Cranio-caudal mammogram of the left breast. Patient age 40.
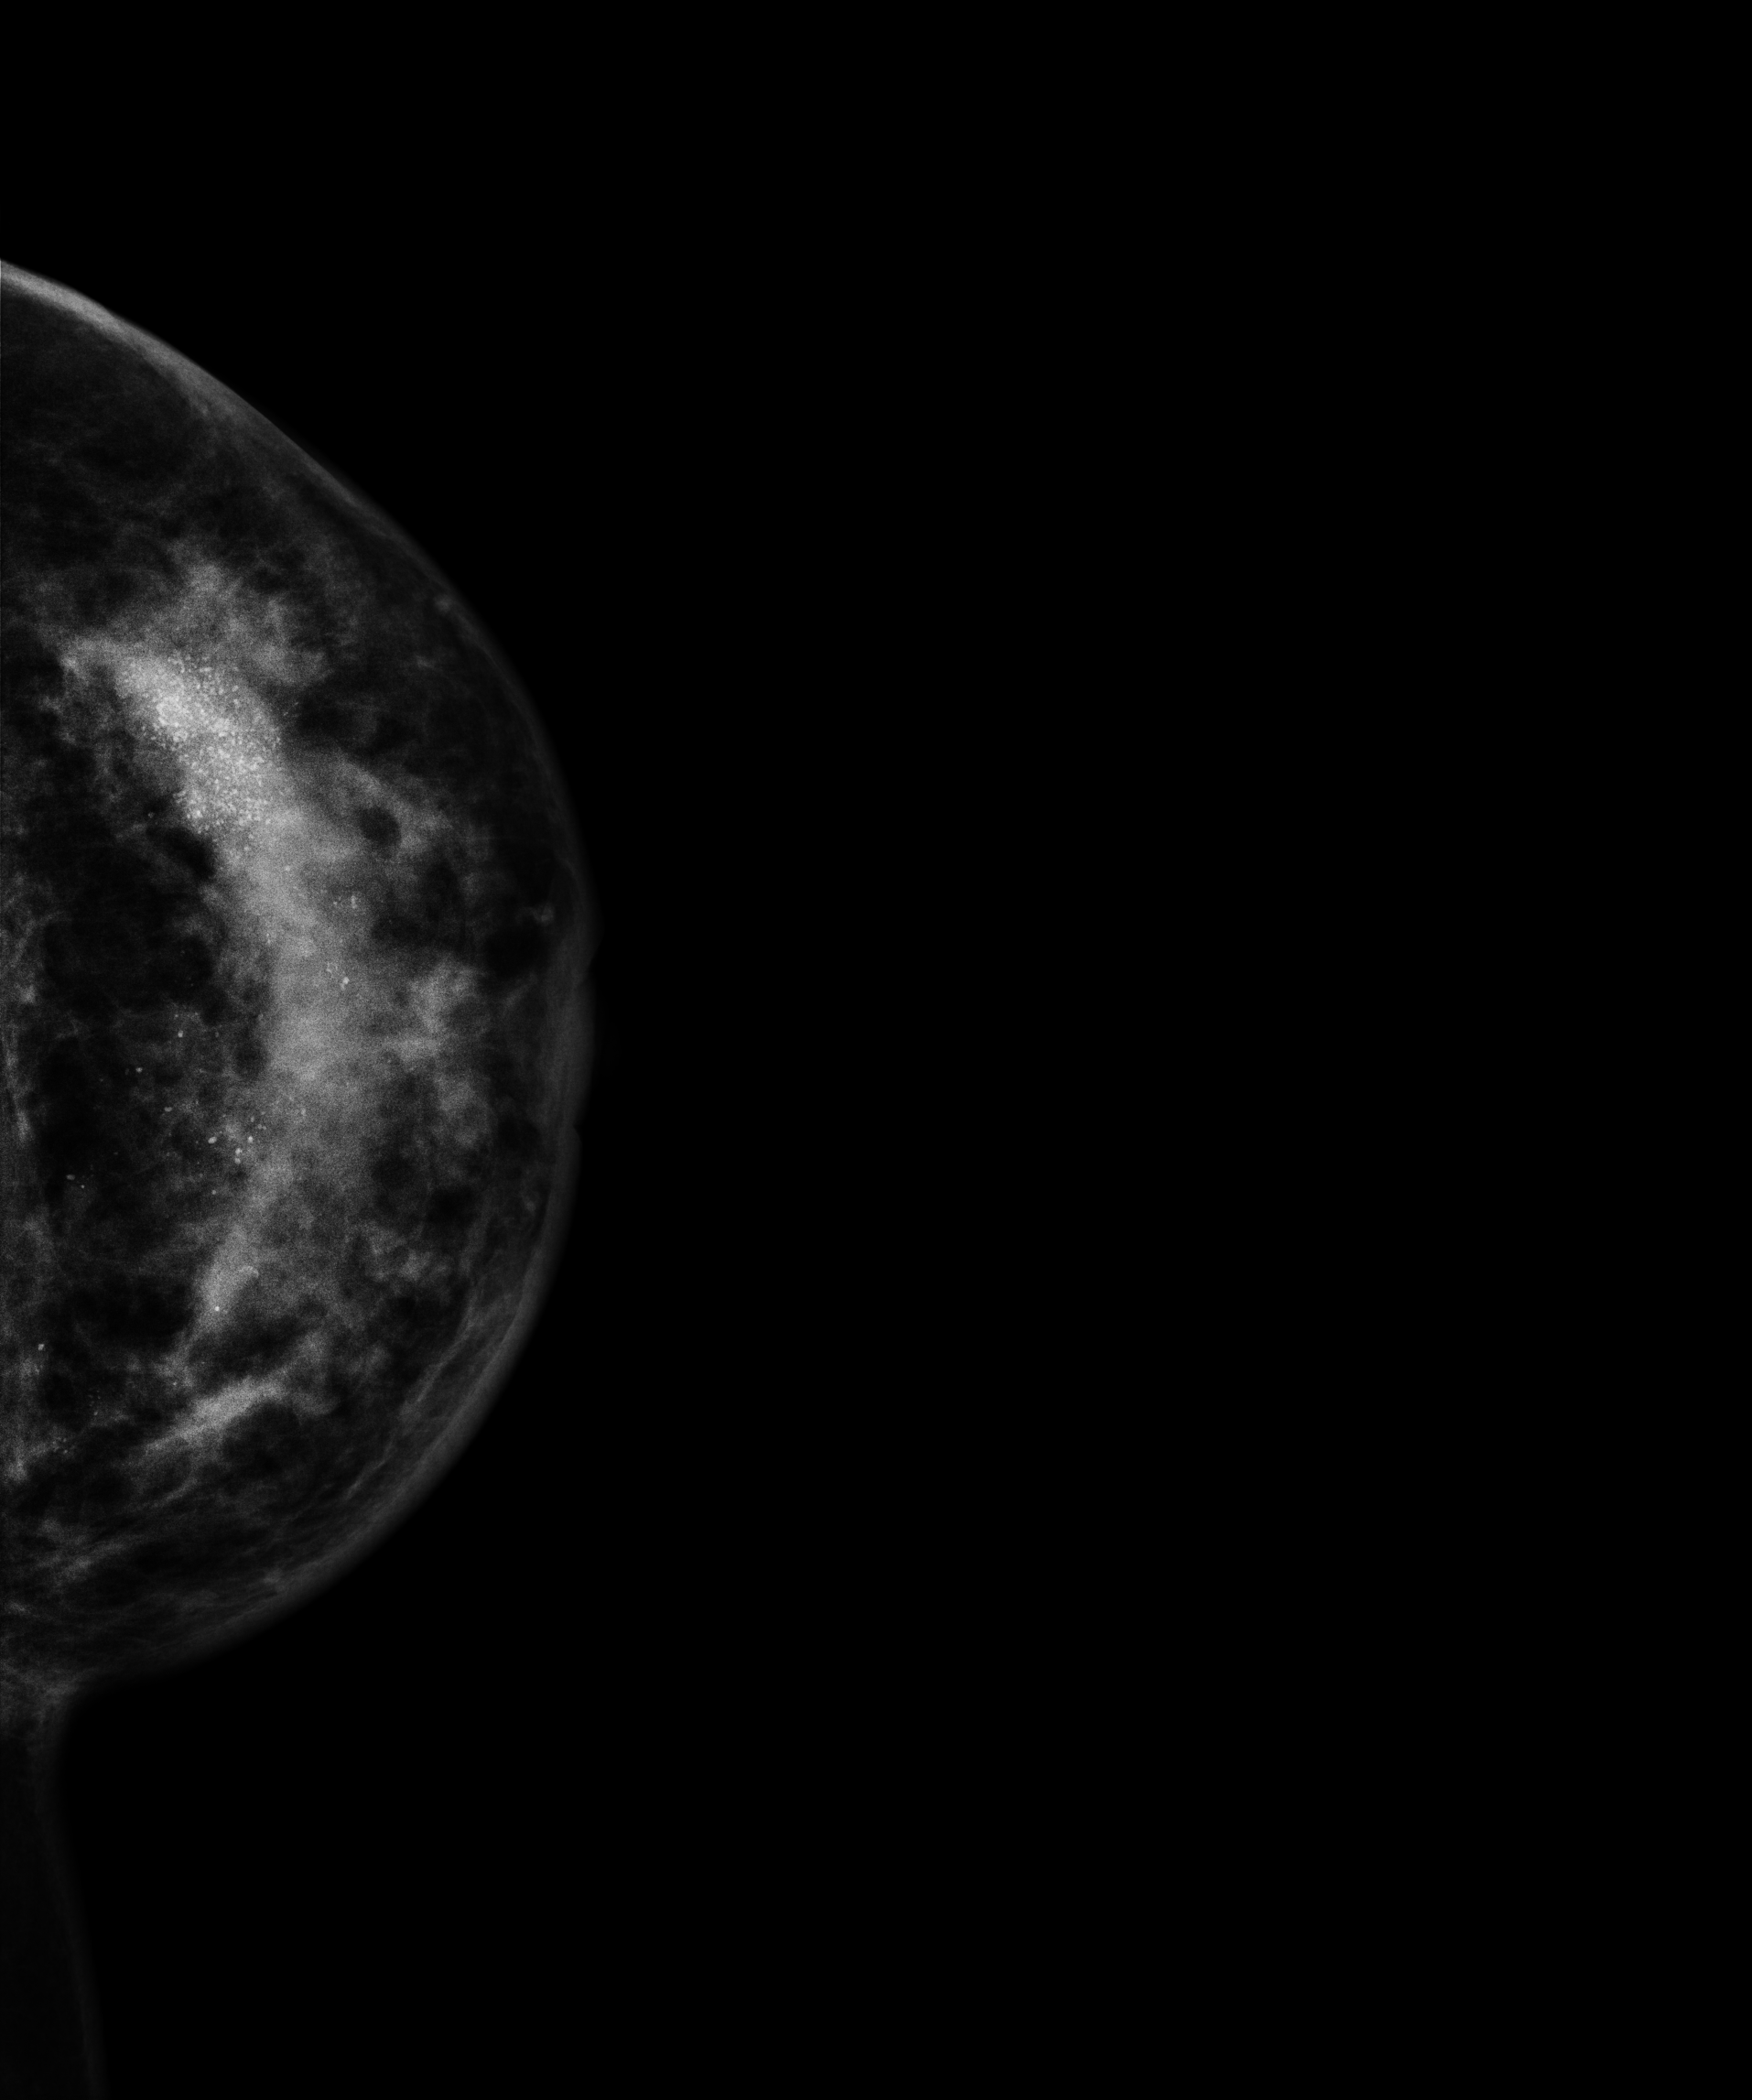
This breast has calcifications, pathology-confirmed malignant. Molecular subtype: triple-negative.